Left-breast mammogram, CC. Patient age 62.
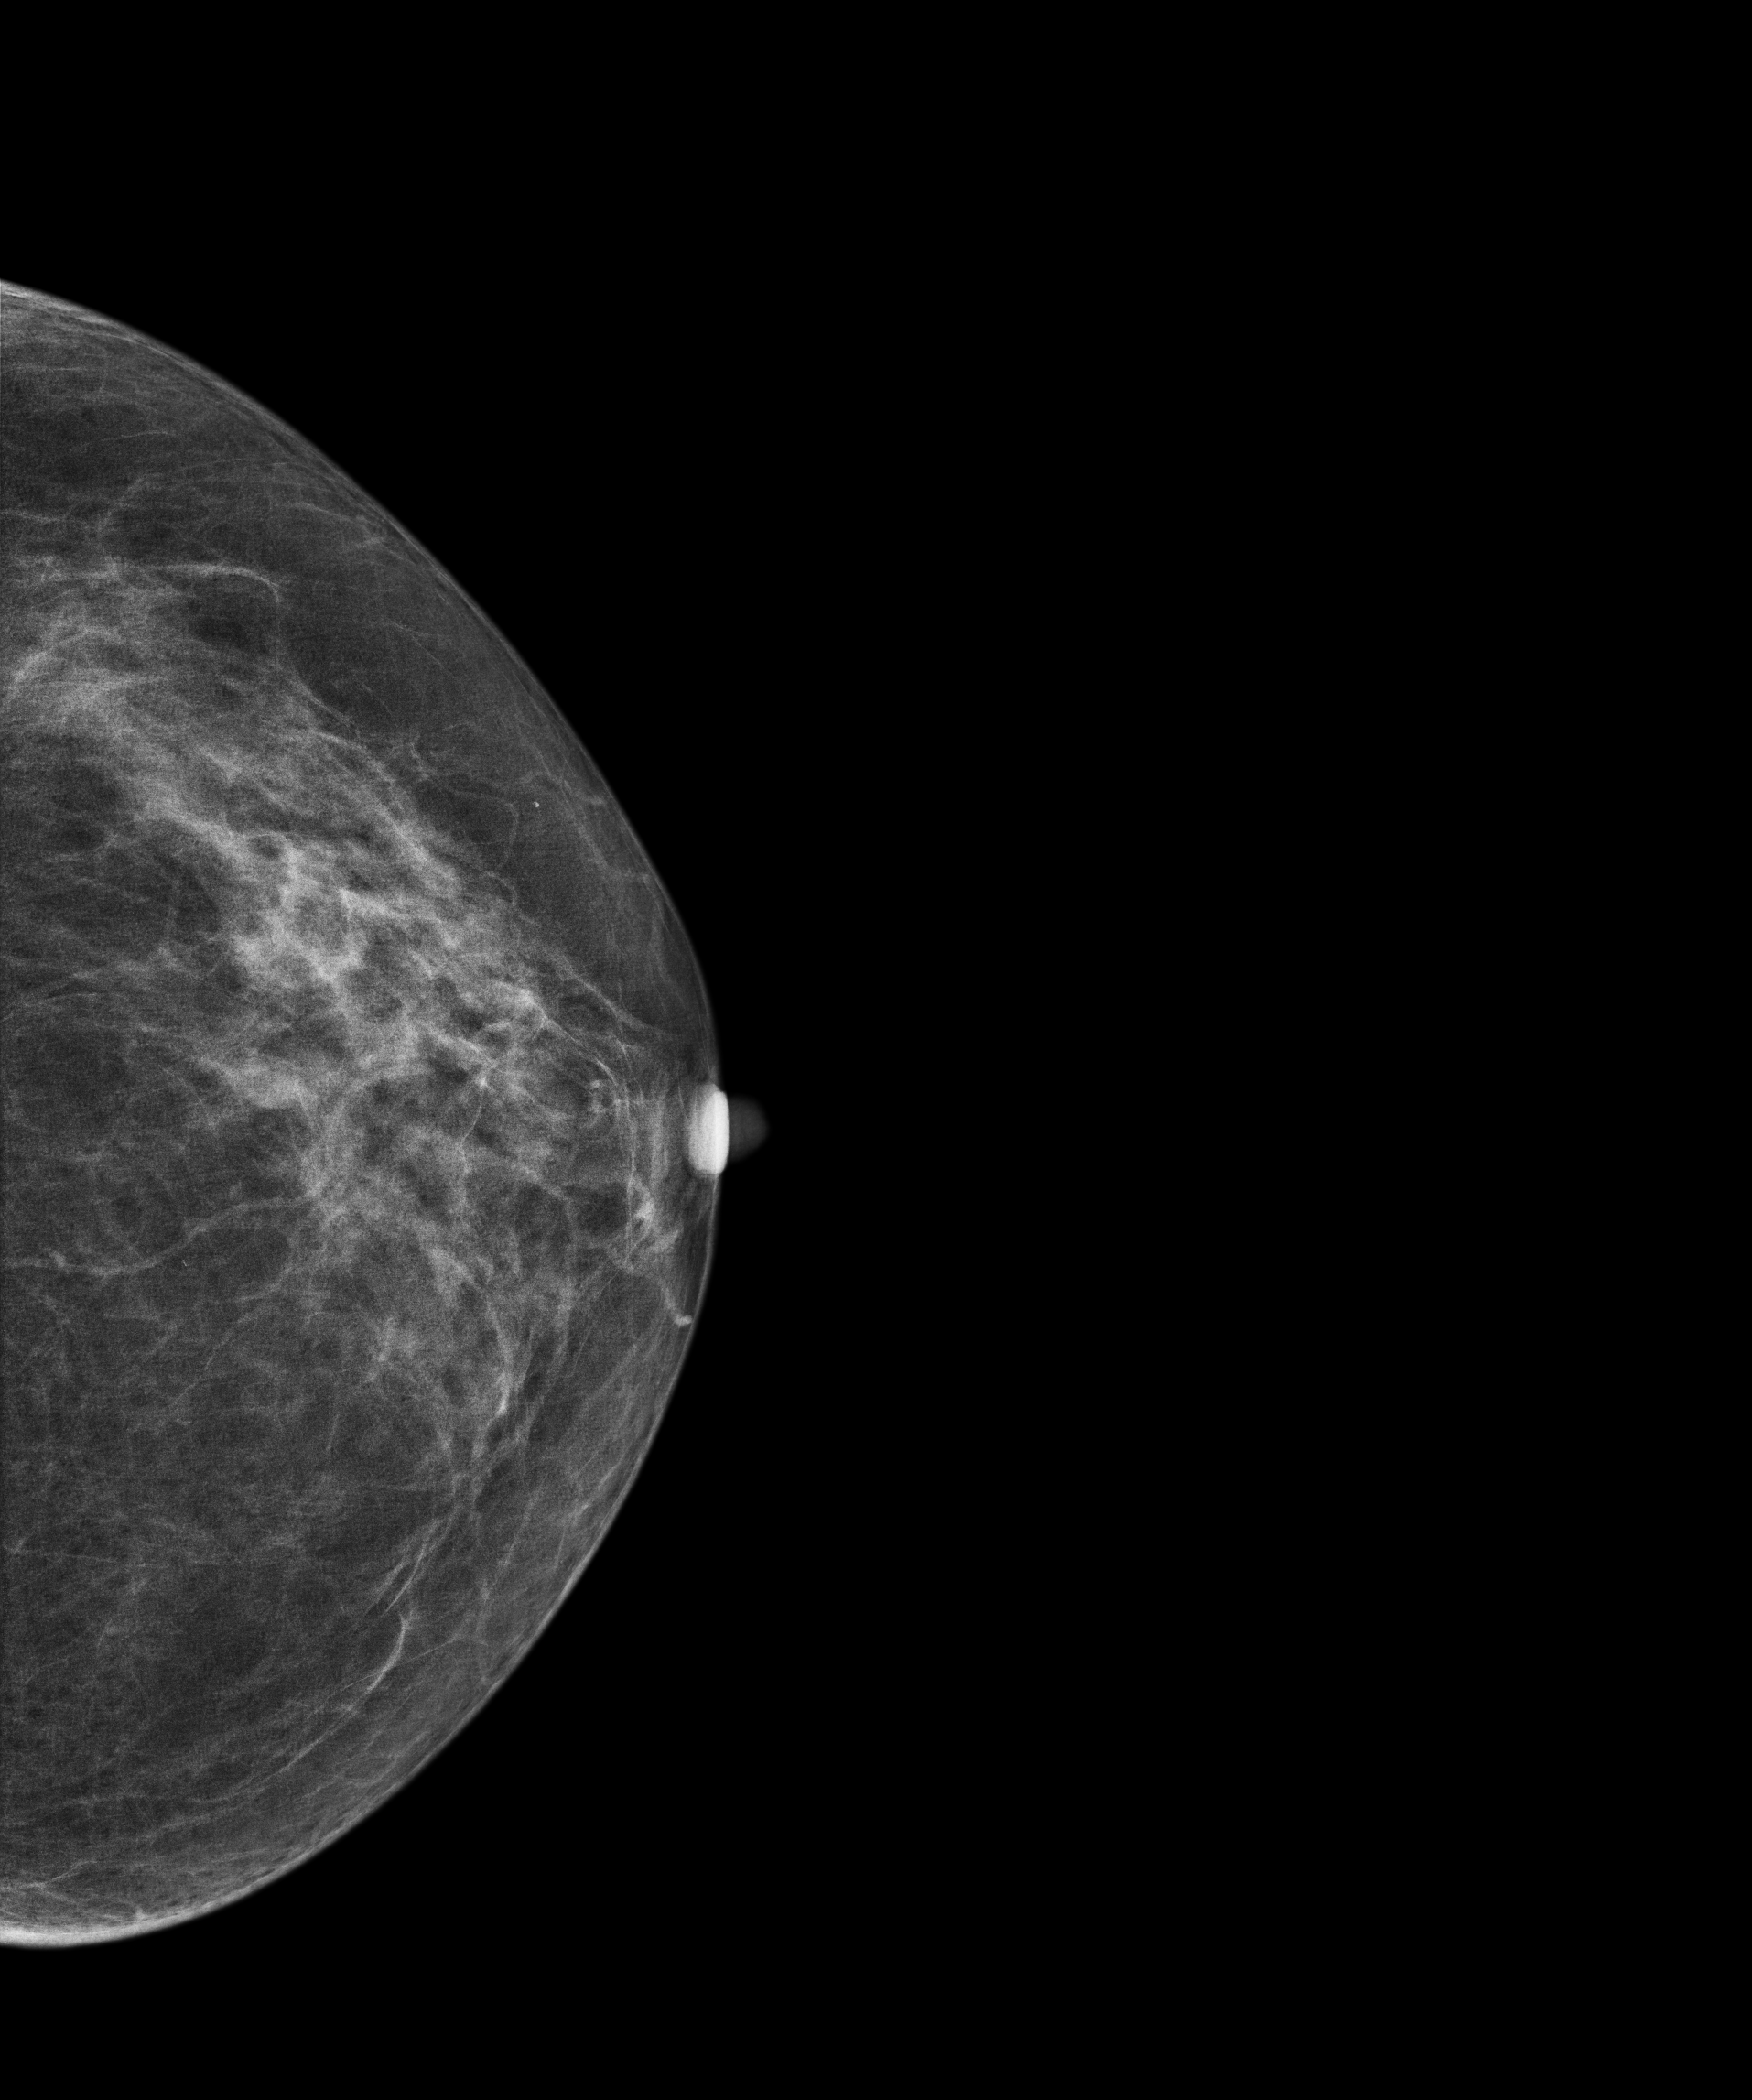
Contralateral breast — no documented abnormality on this side.